Mammogram — left MLO. 47 y/o patient.
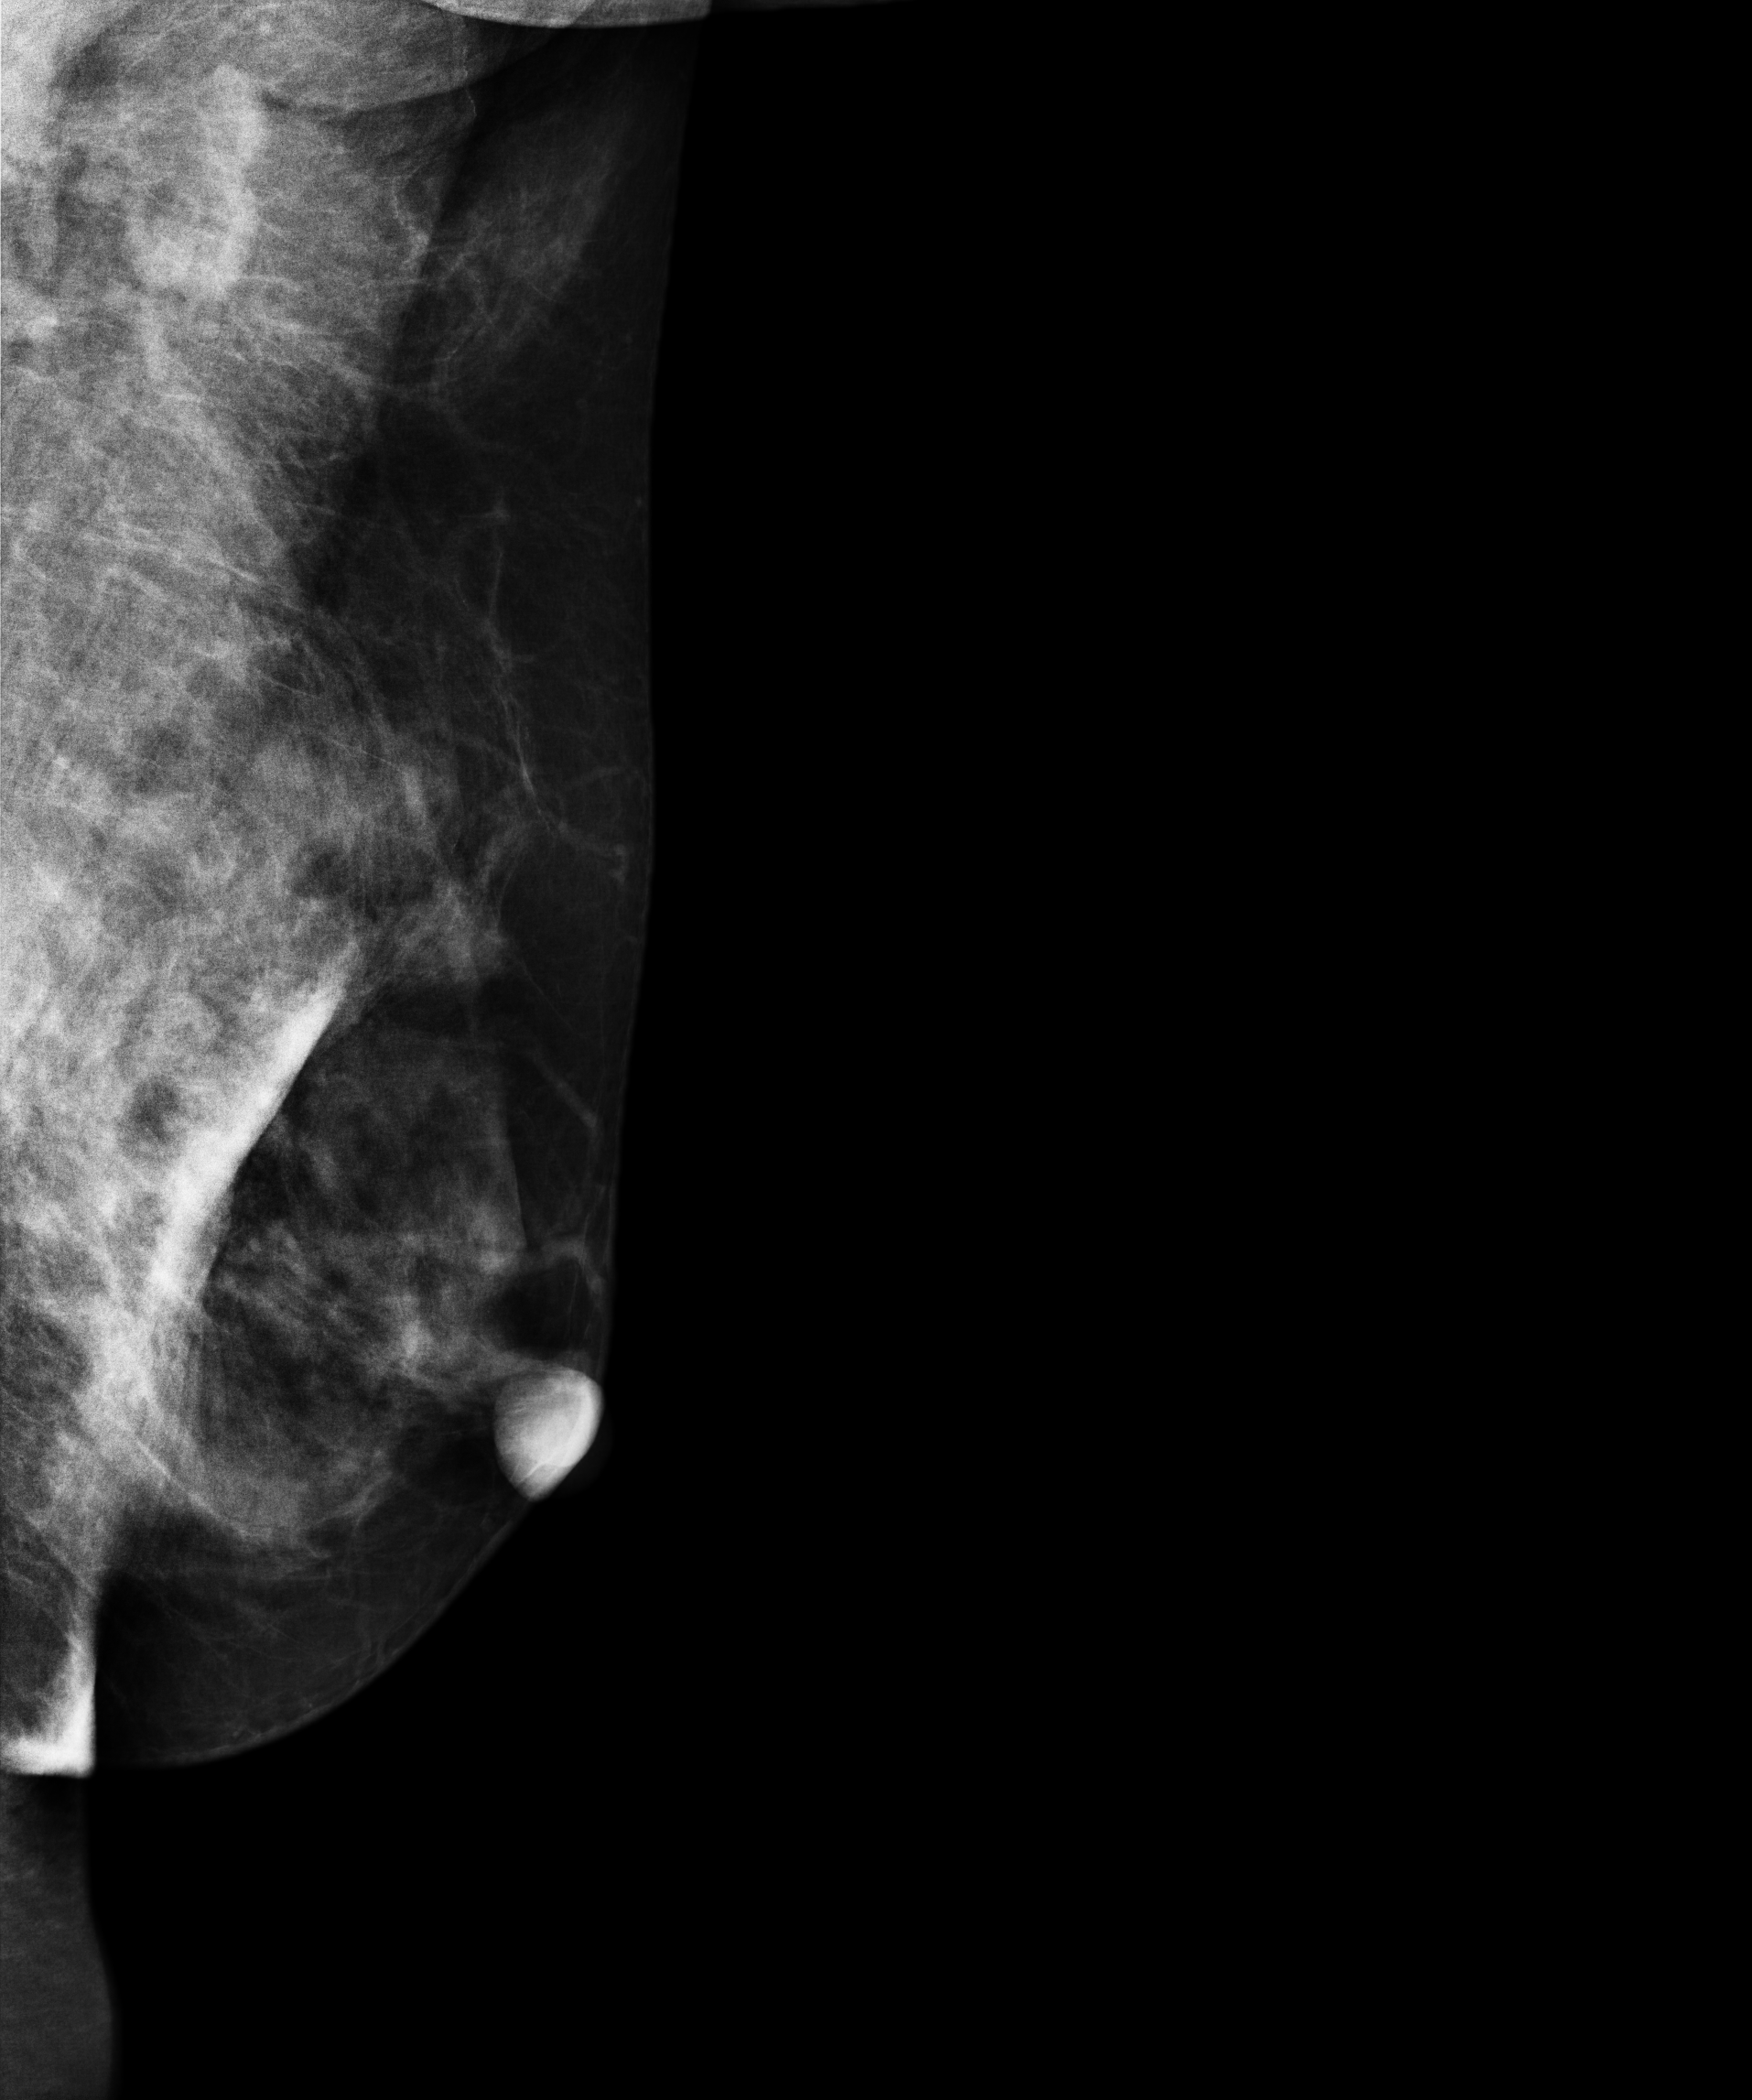
This breast has a mass, biopsy-confirmed malignant. Molecular subtype: luminal B.